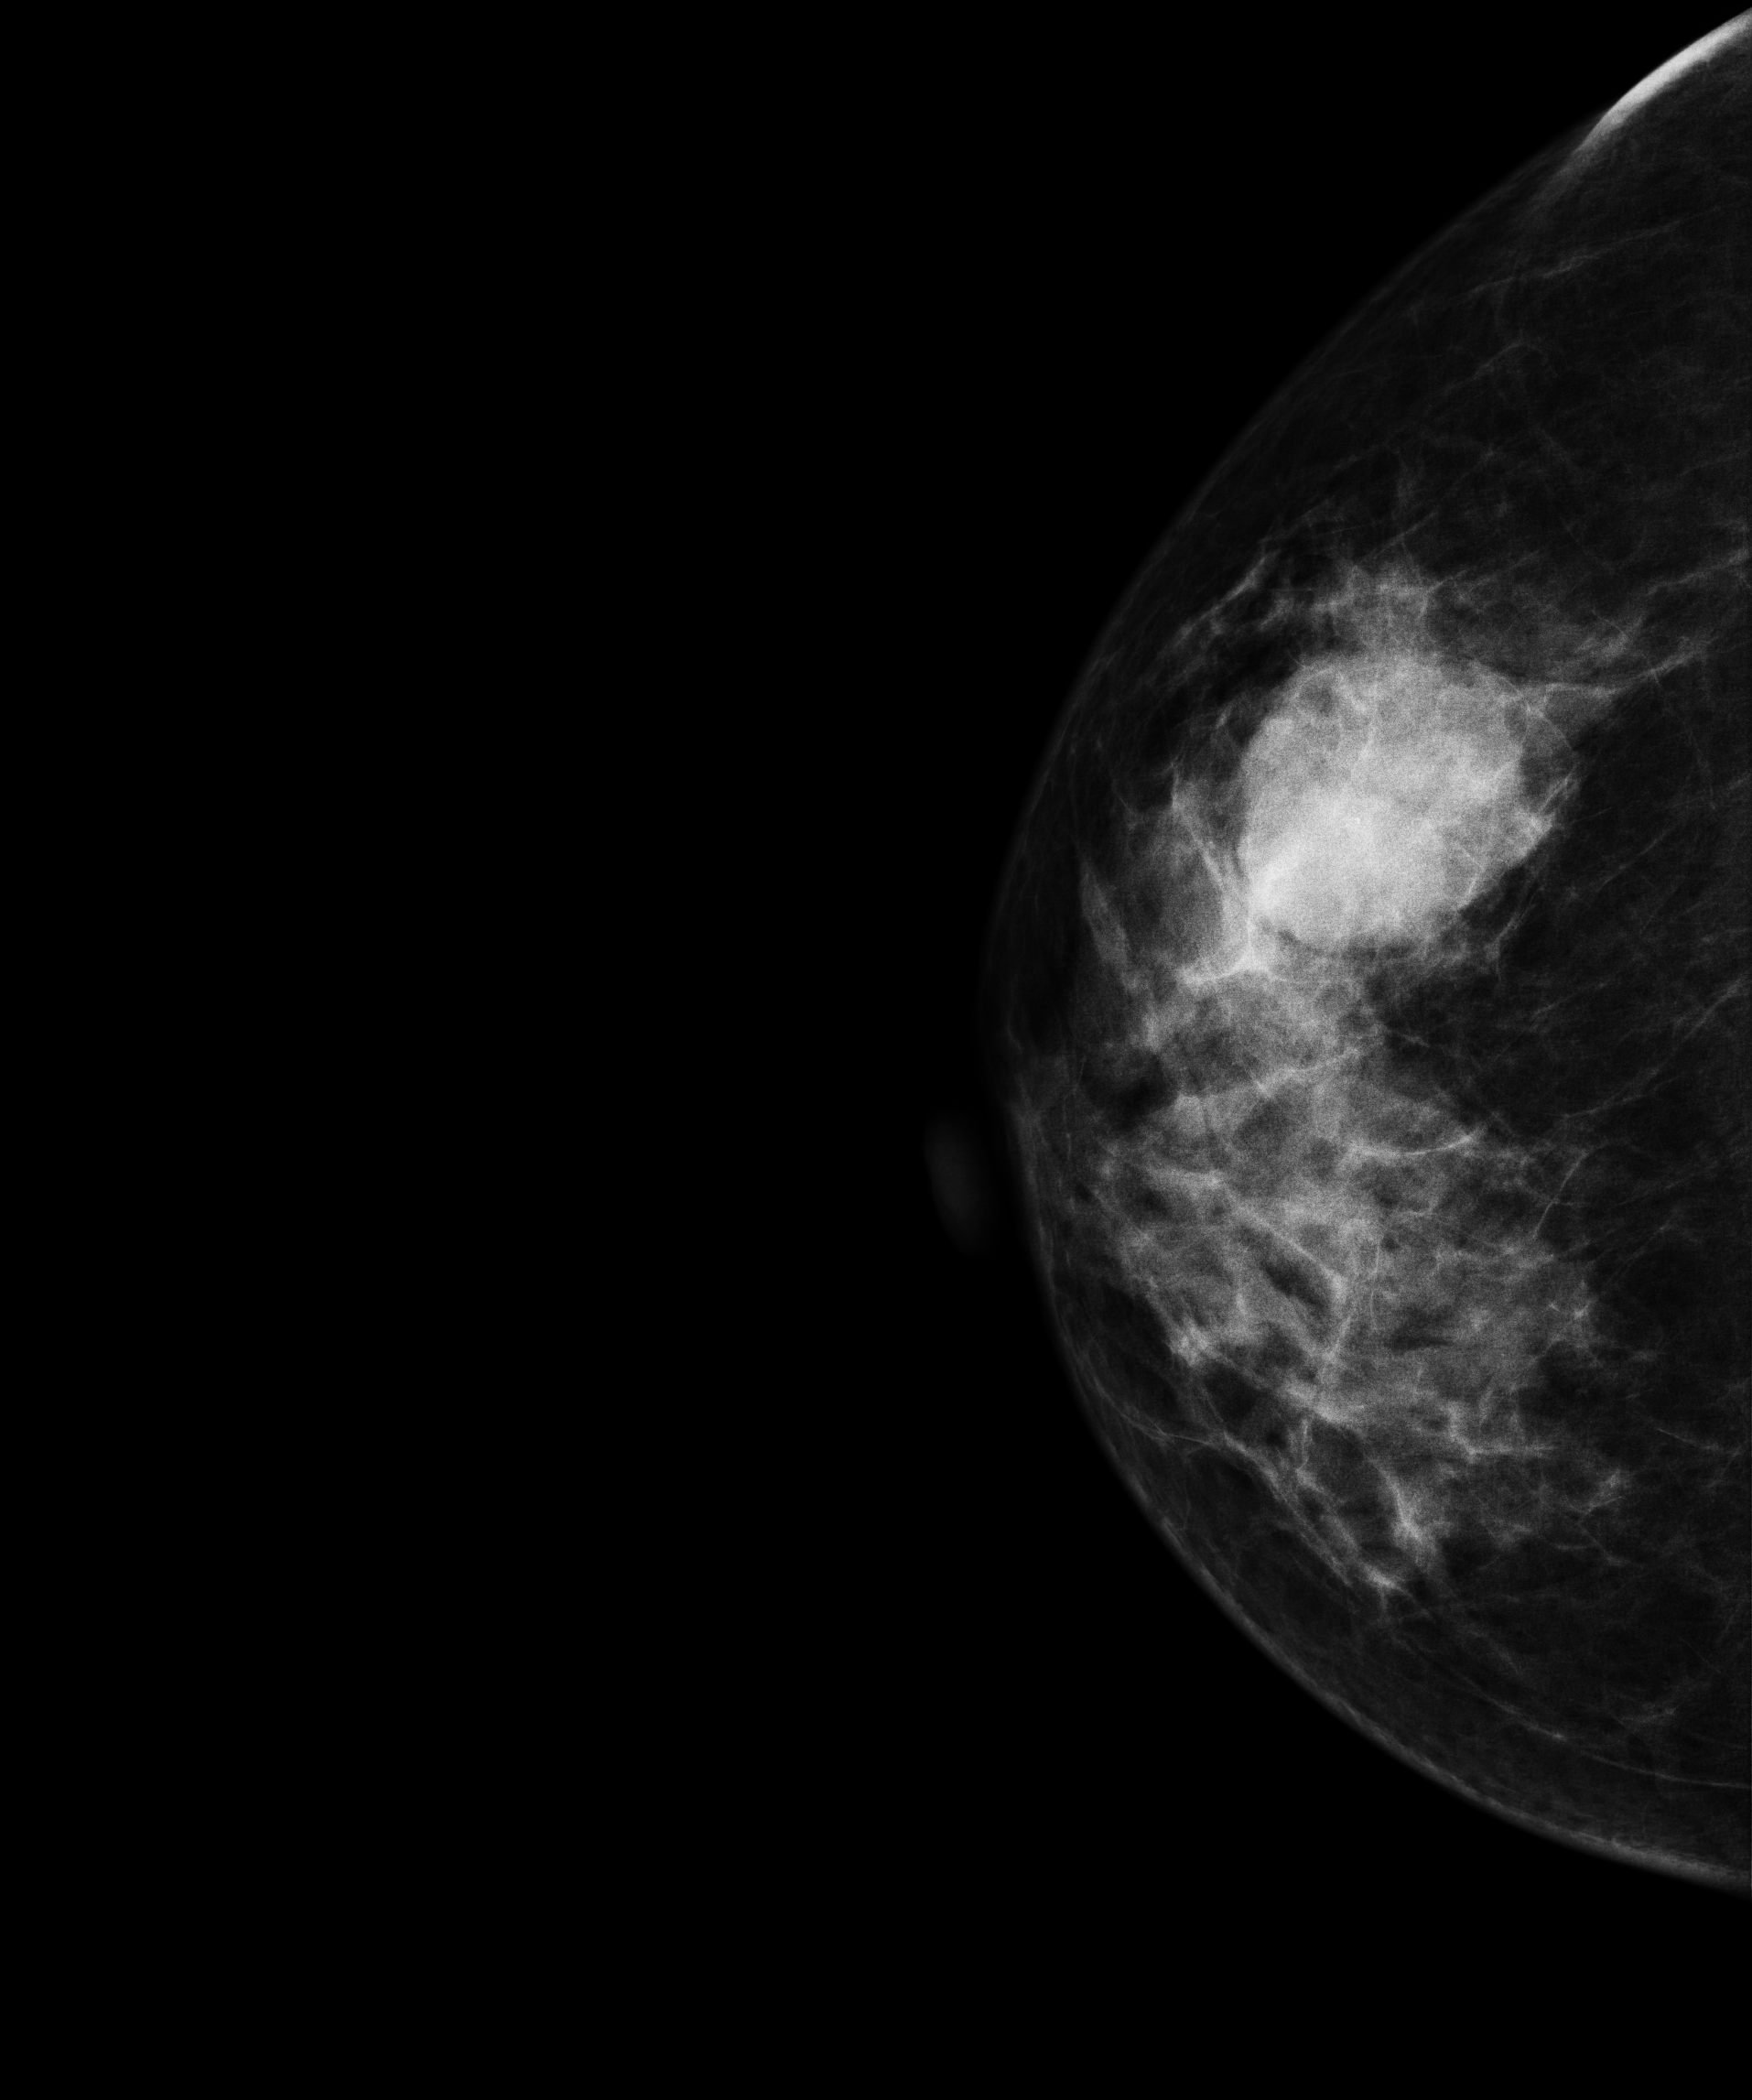
Mammogram, right breast, cranio-caudal view. 51 y/o patient.
This breast has a mass, pathology-confirmed malignant. Molecular subtype: HER2-enriched.